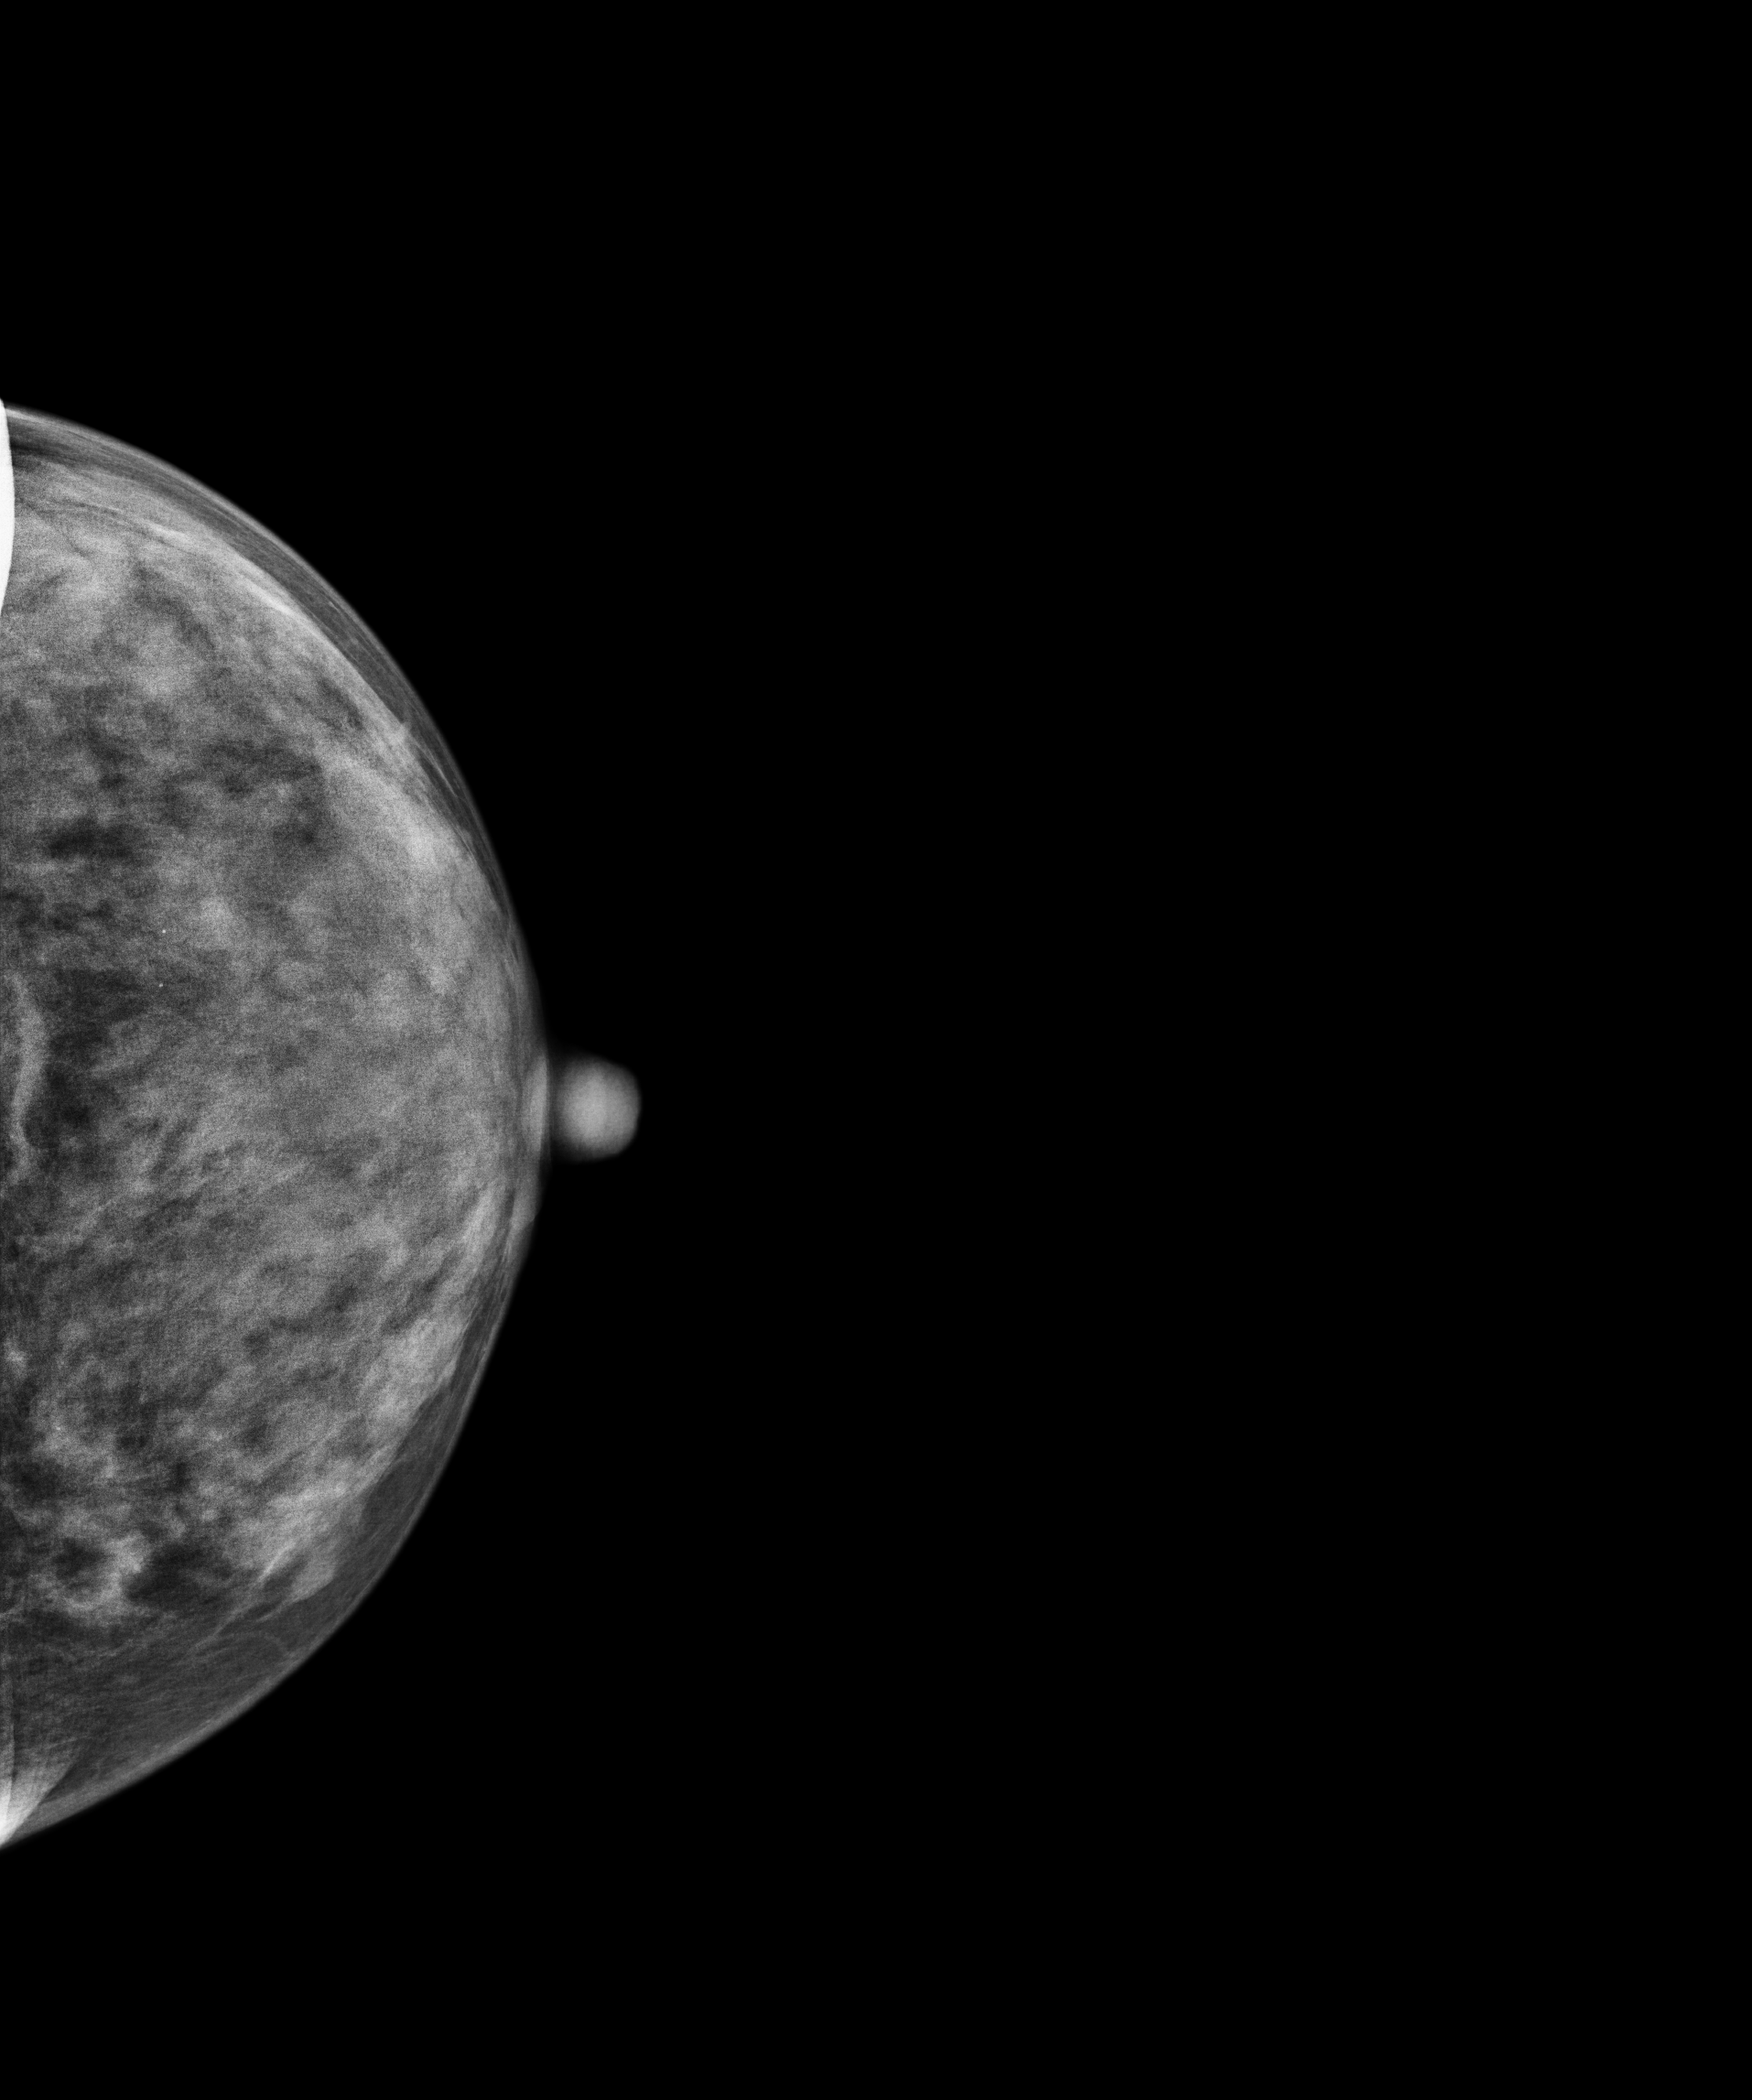
Mammogram, left breast, cranio-caudal view. 38-year-old patient.
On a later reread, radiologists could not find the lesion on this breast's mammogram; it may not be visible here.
This breast has a mass and calcifications, histologically confirmed benign.